Left-breast mammogram, CC. Patient age 47.
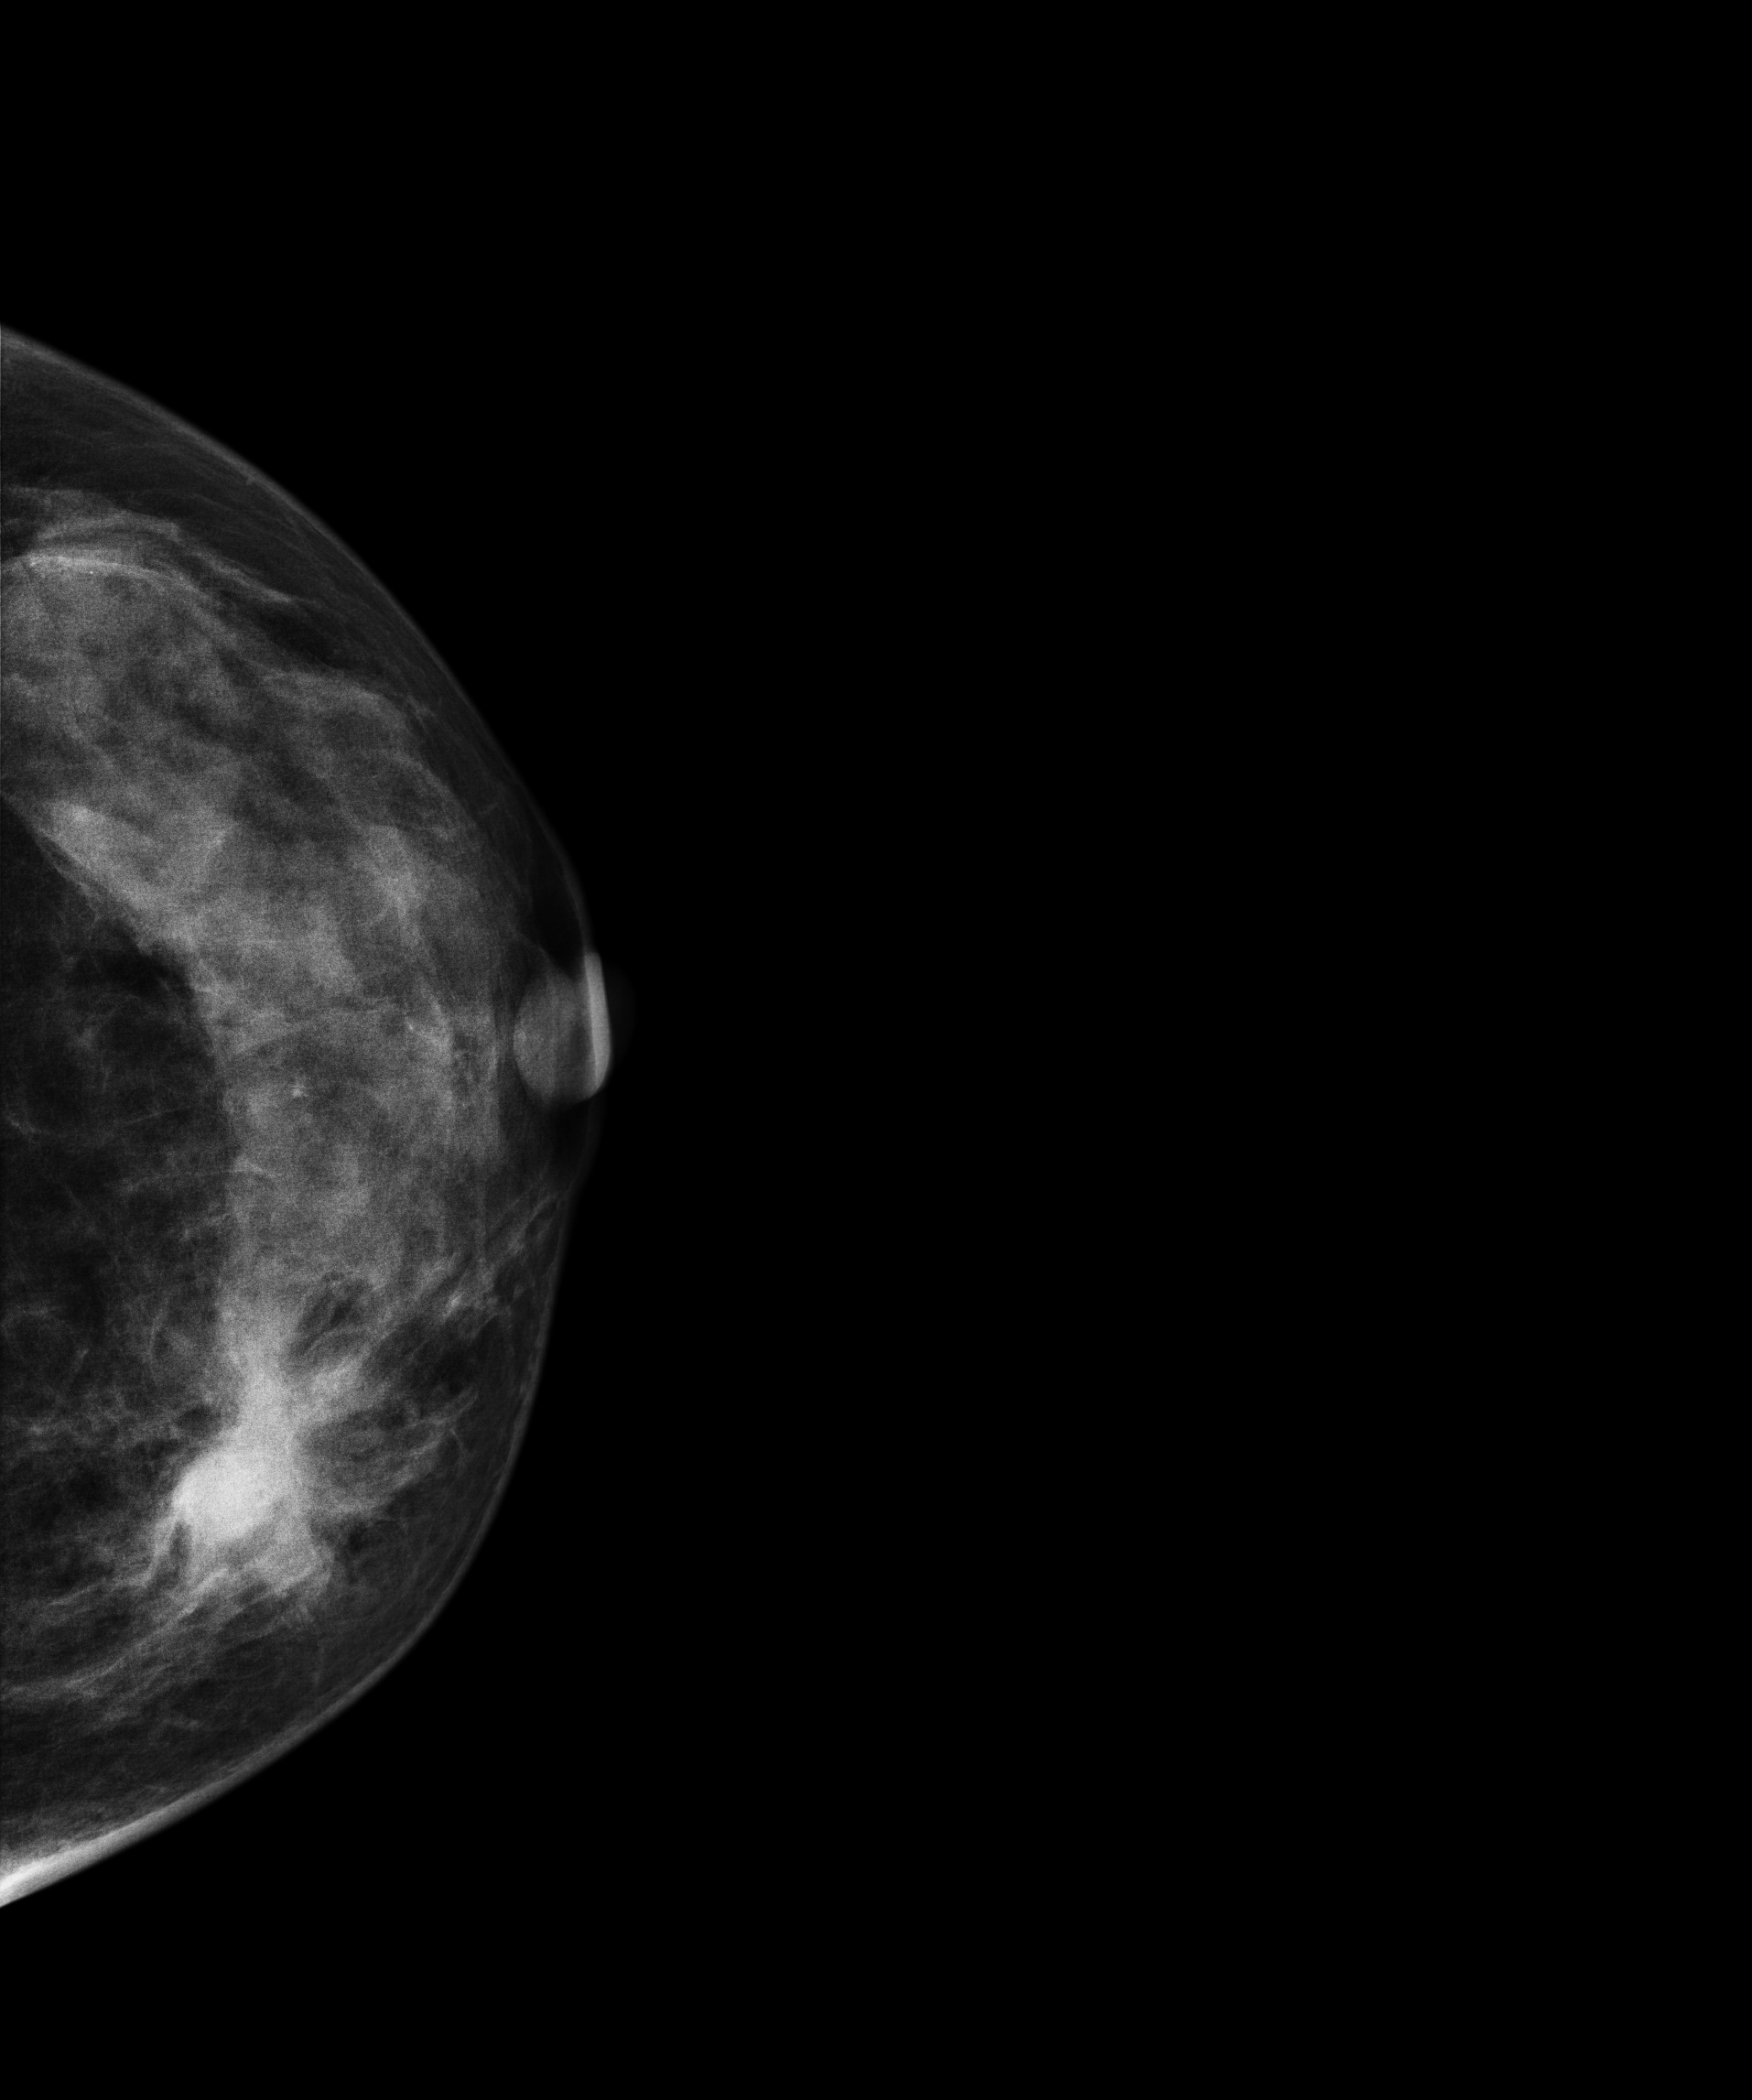
This breast has a mass, pathology-confirmed malignant.